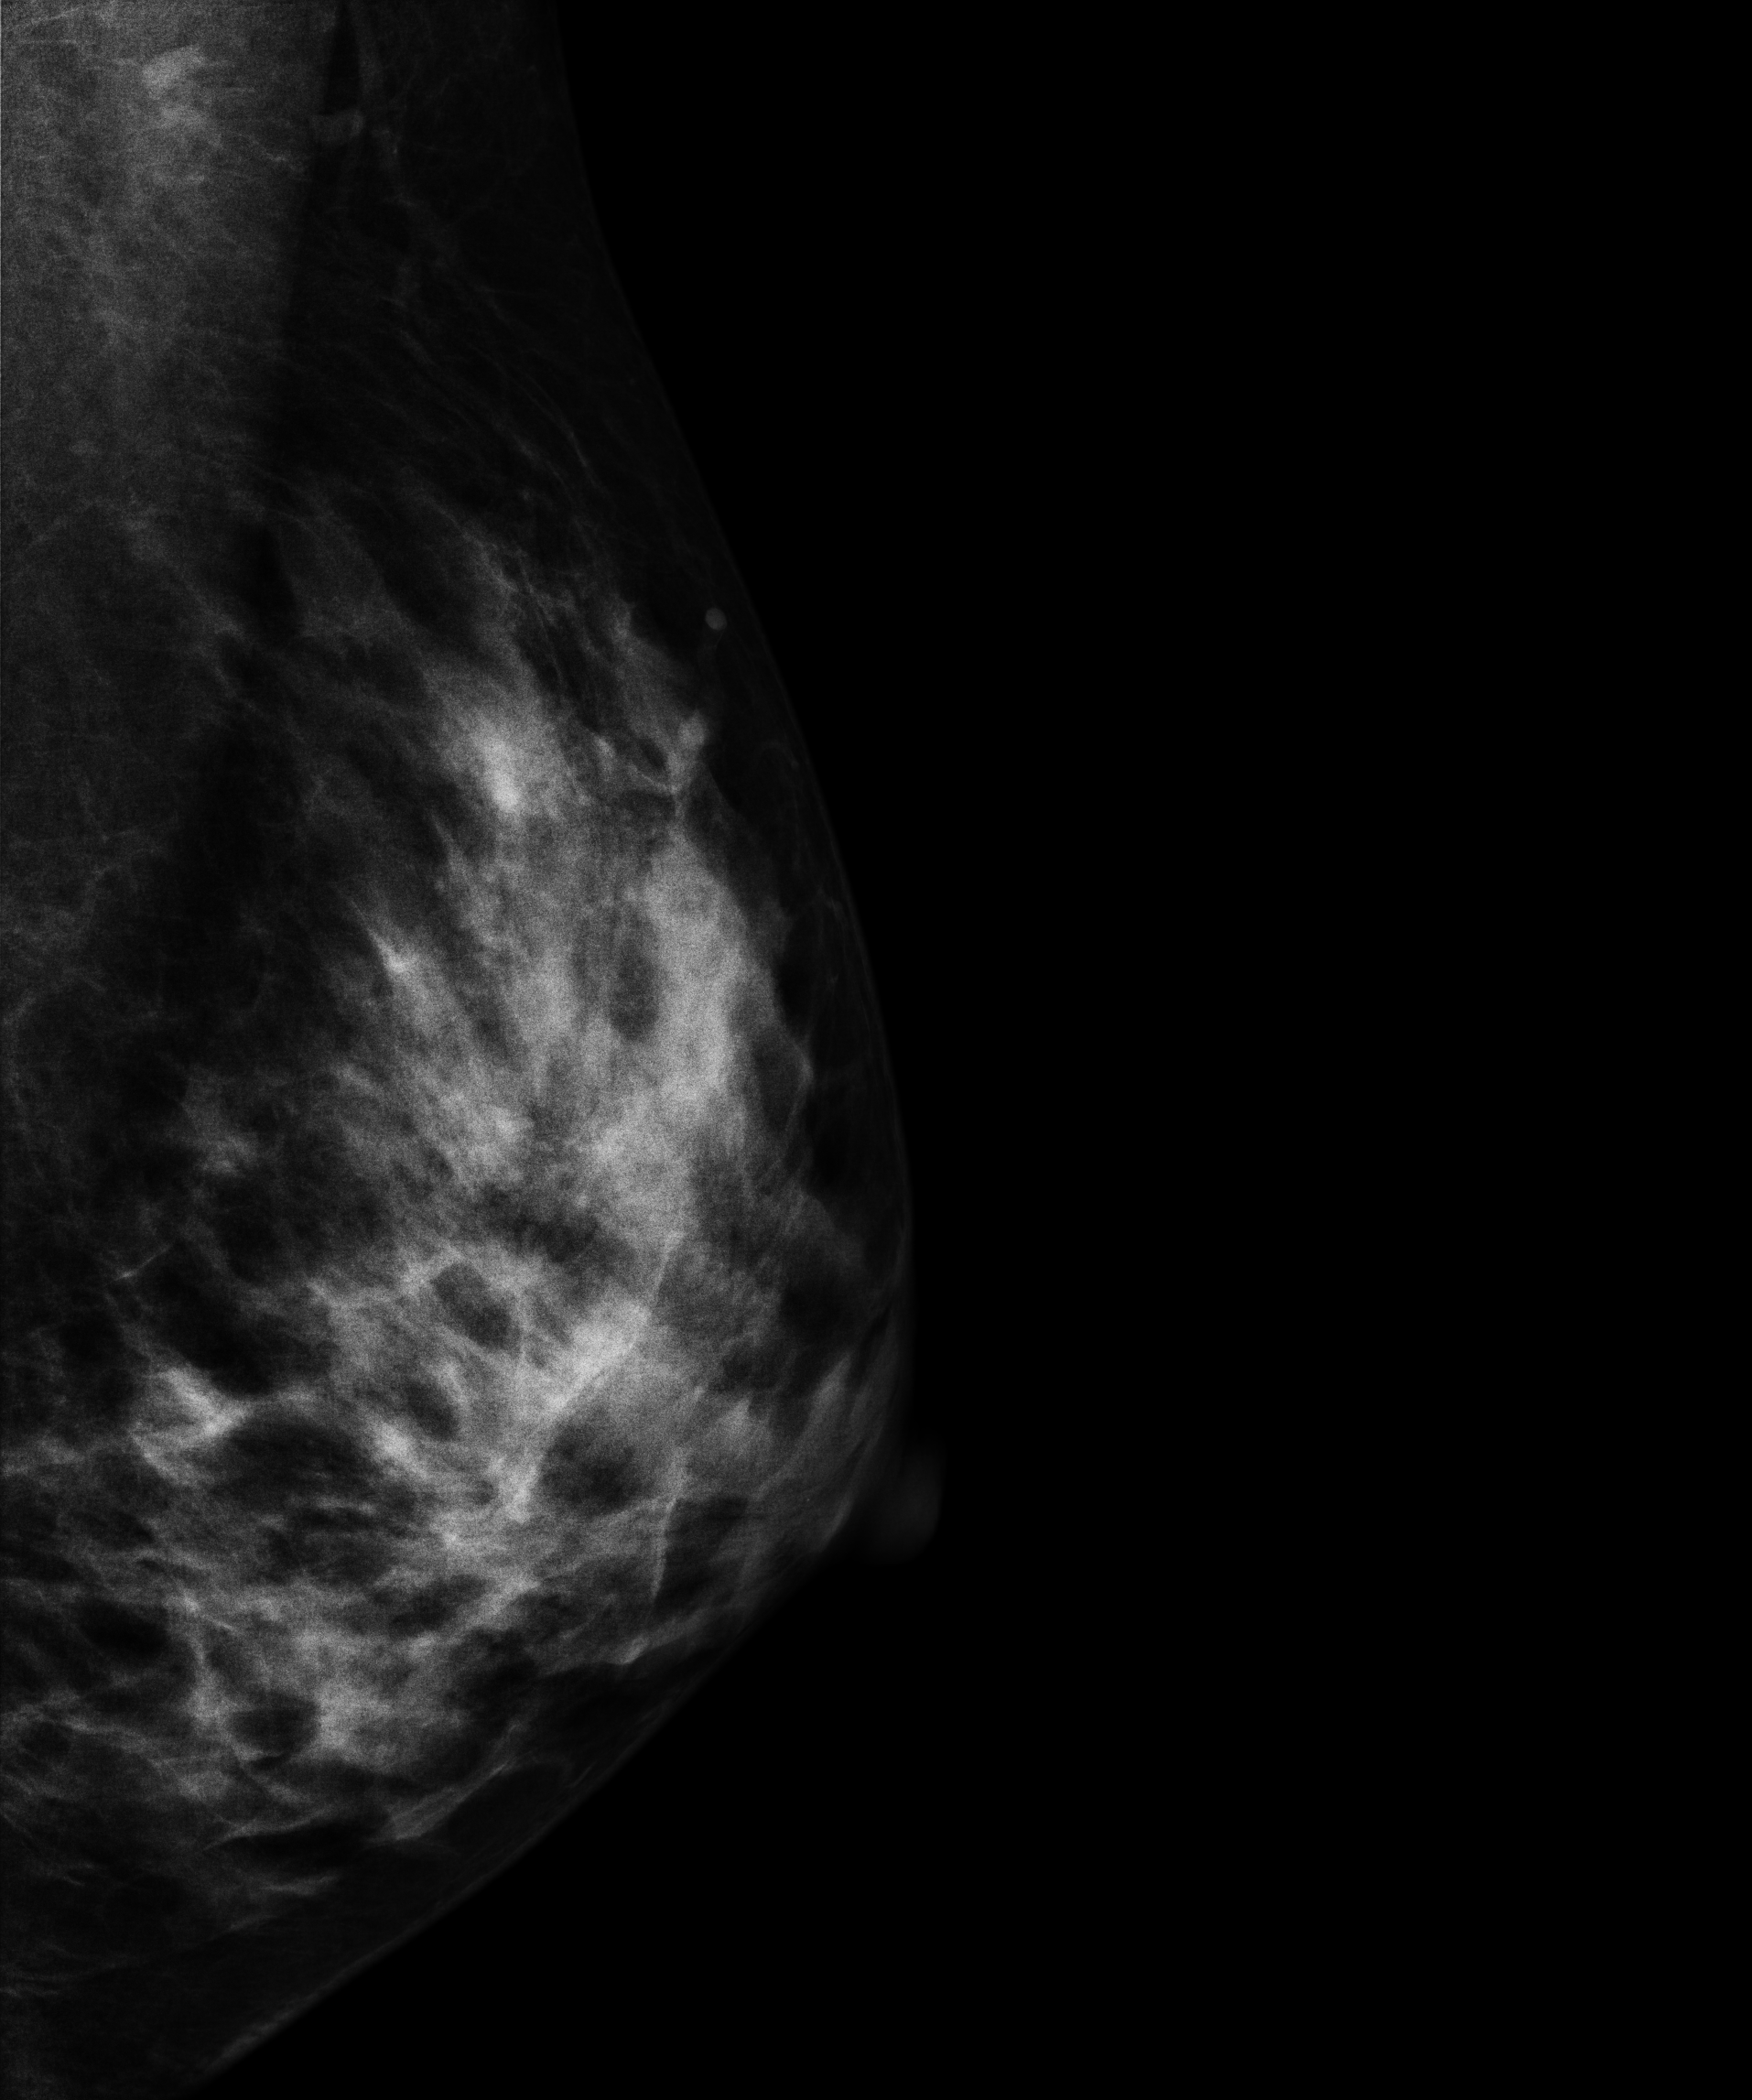
Mammogram — left MLO. 41 y/o patient.
This breast has a mass, pathology-confirmed malignant.